Medio-lateral oblique mammogram of the right breast. 63-year-old patient.
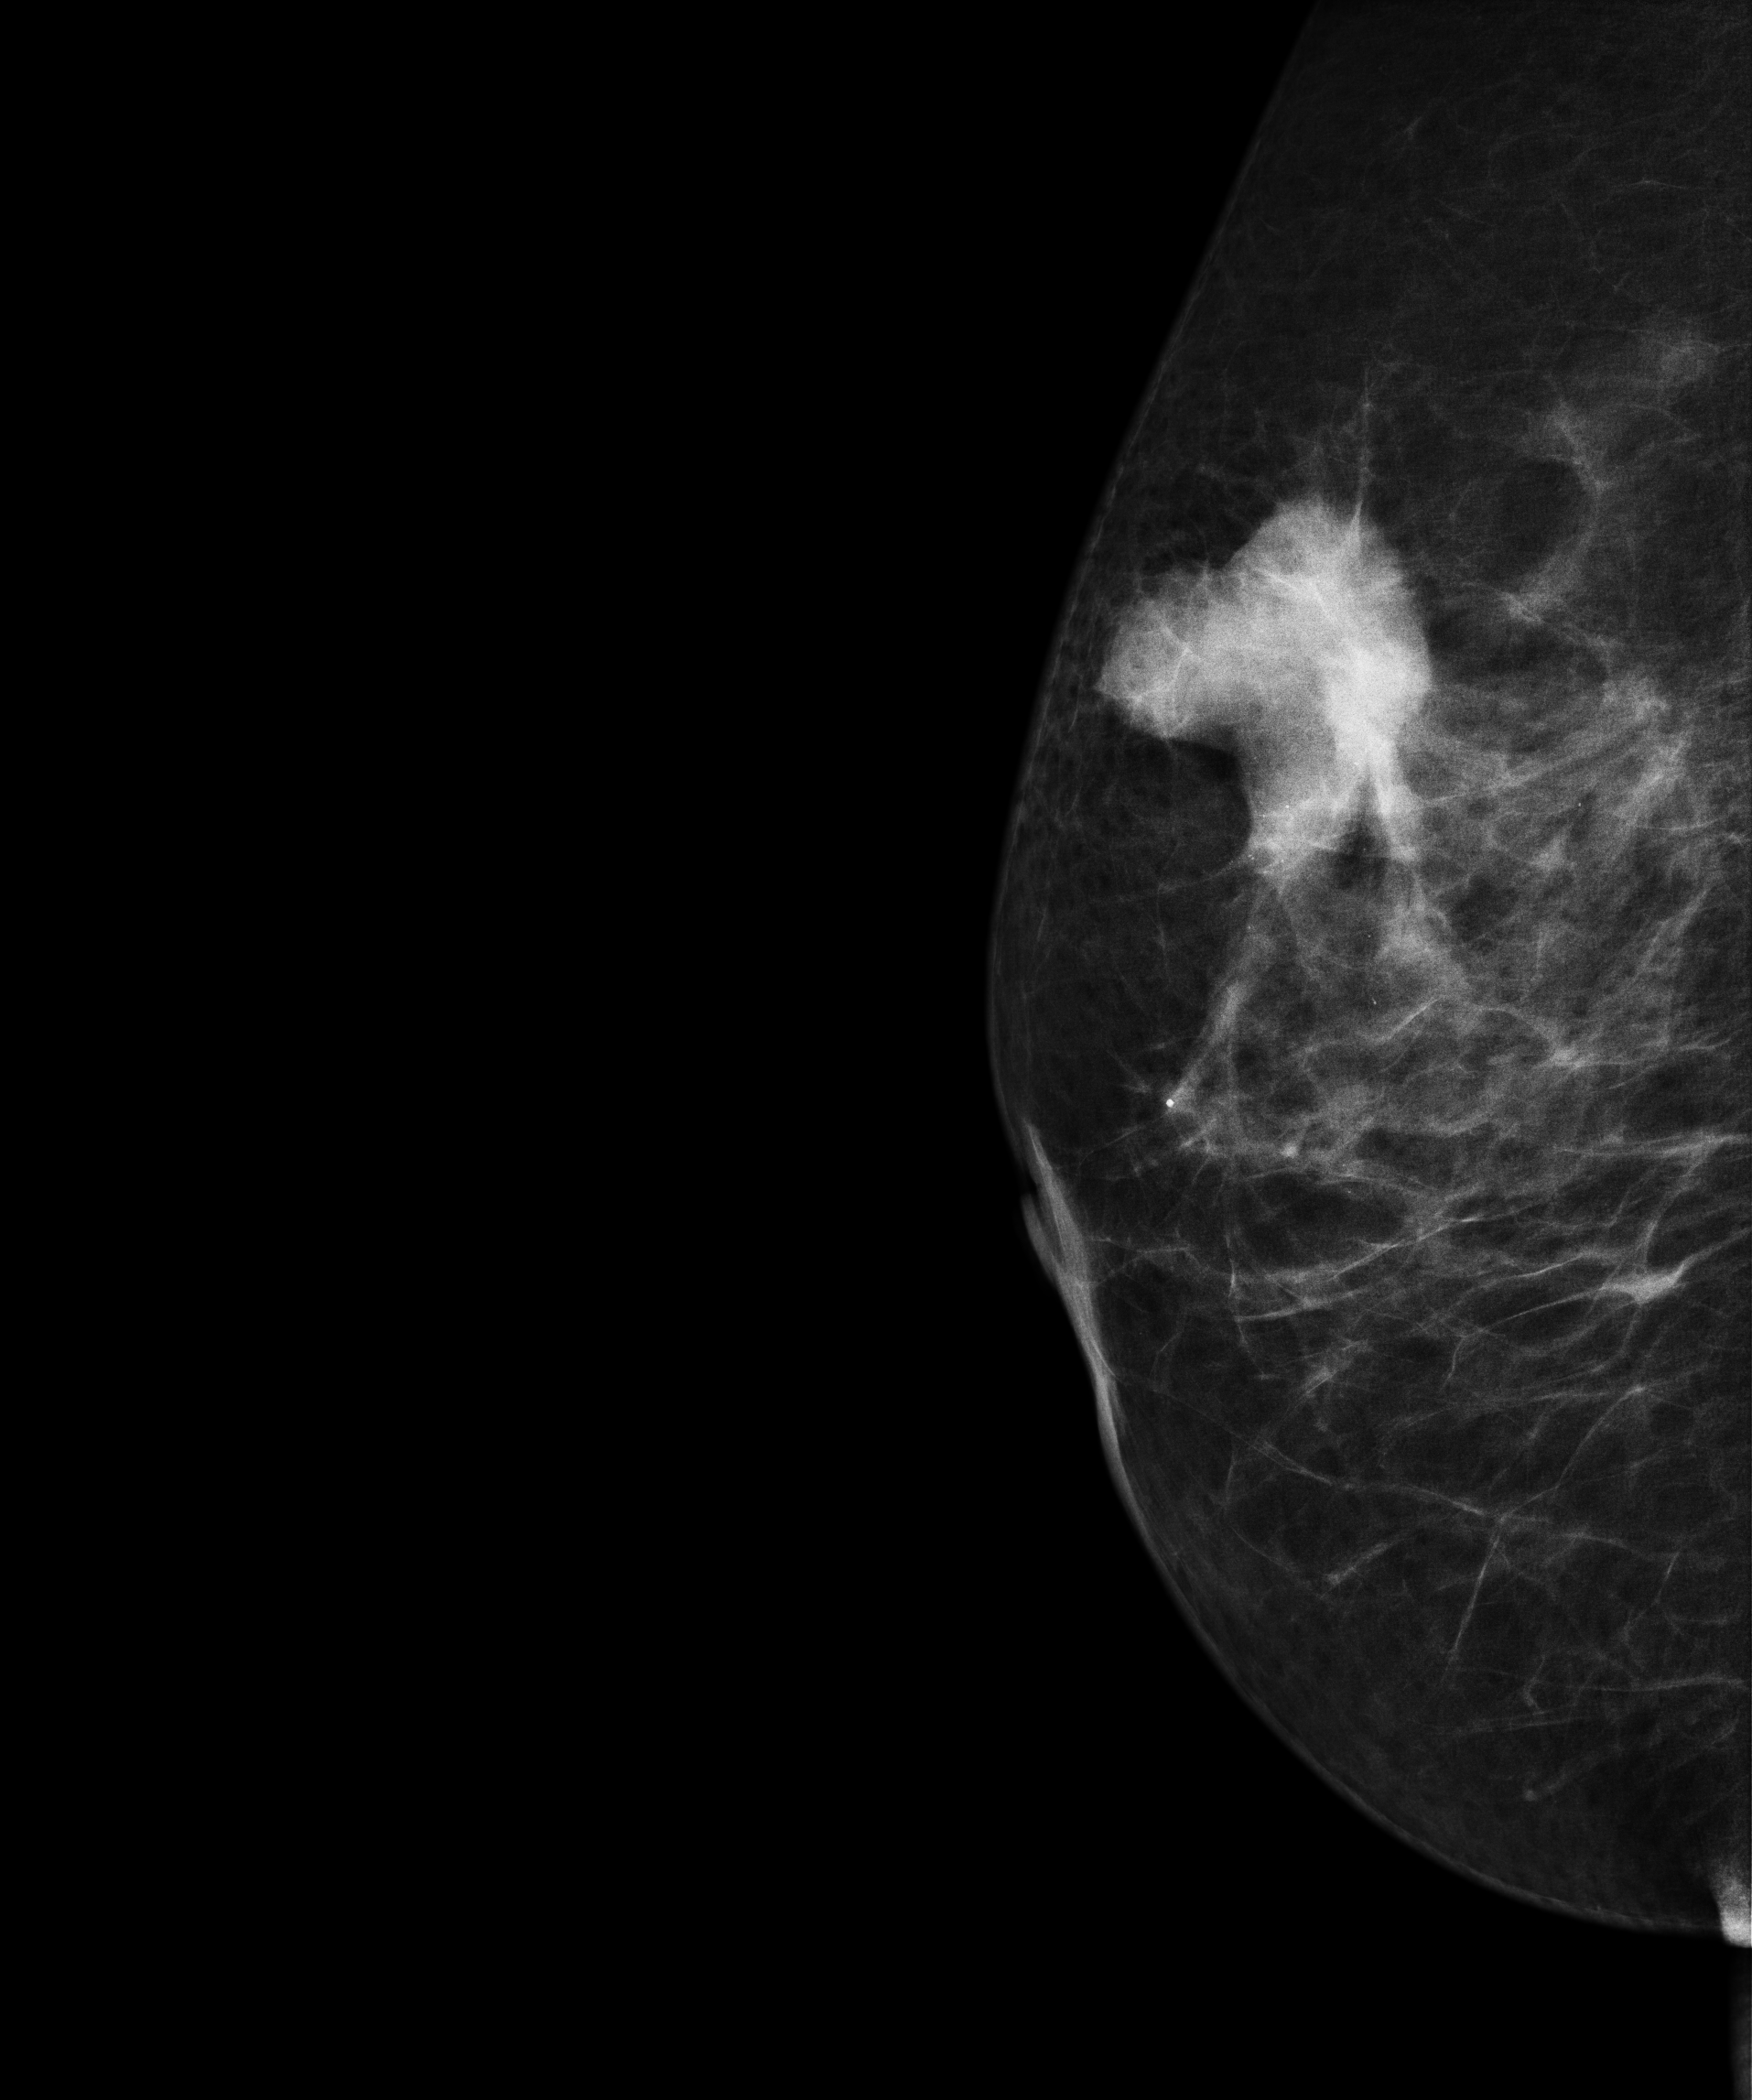
This breast has a mass, histologically confirmed malignant. Molecular subtype: luminal A.